MLO mammogram of the left breast. 57 y/o patient.
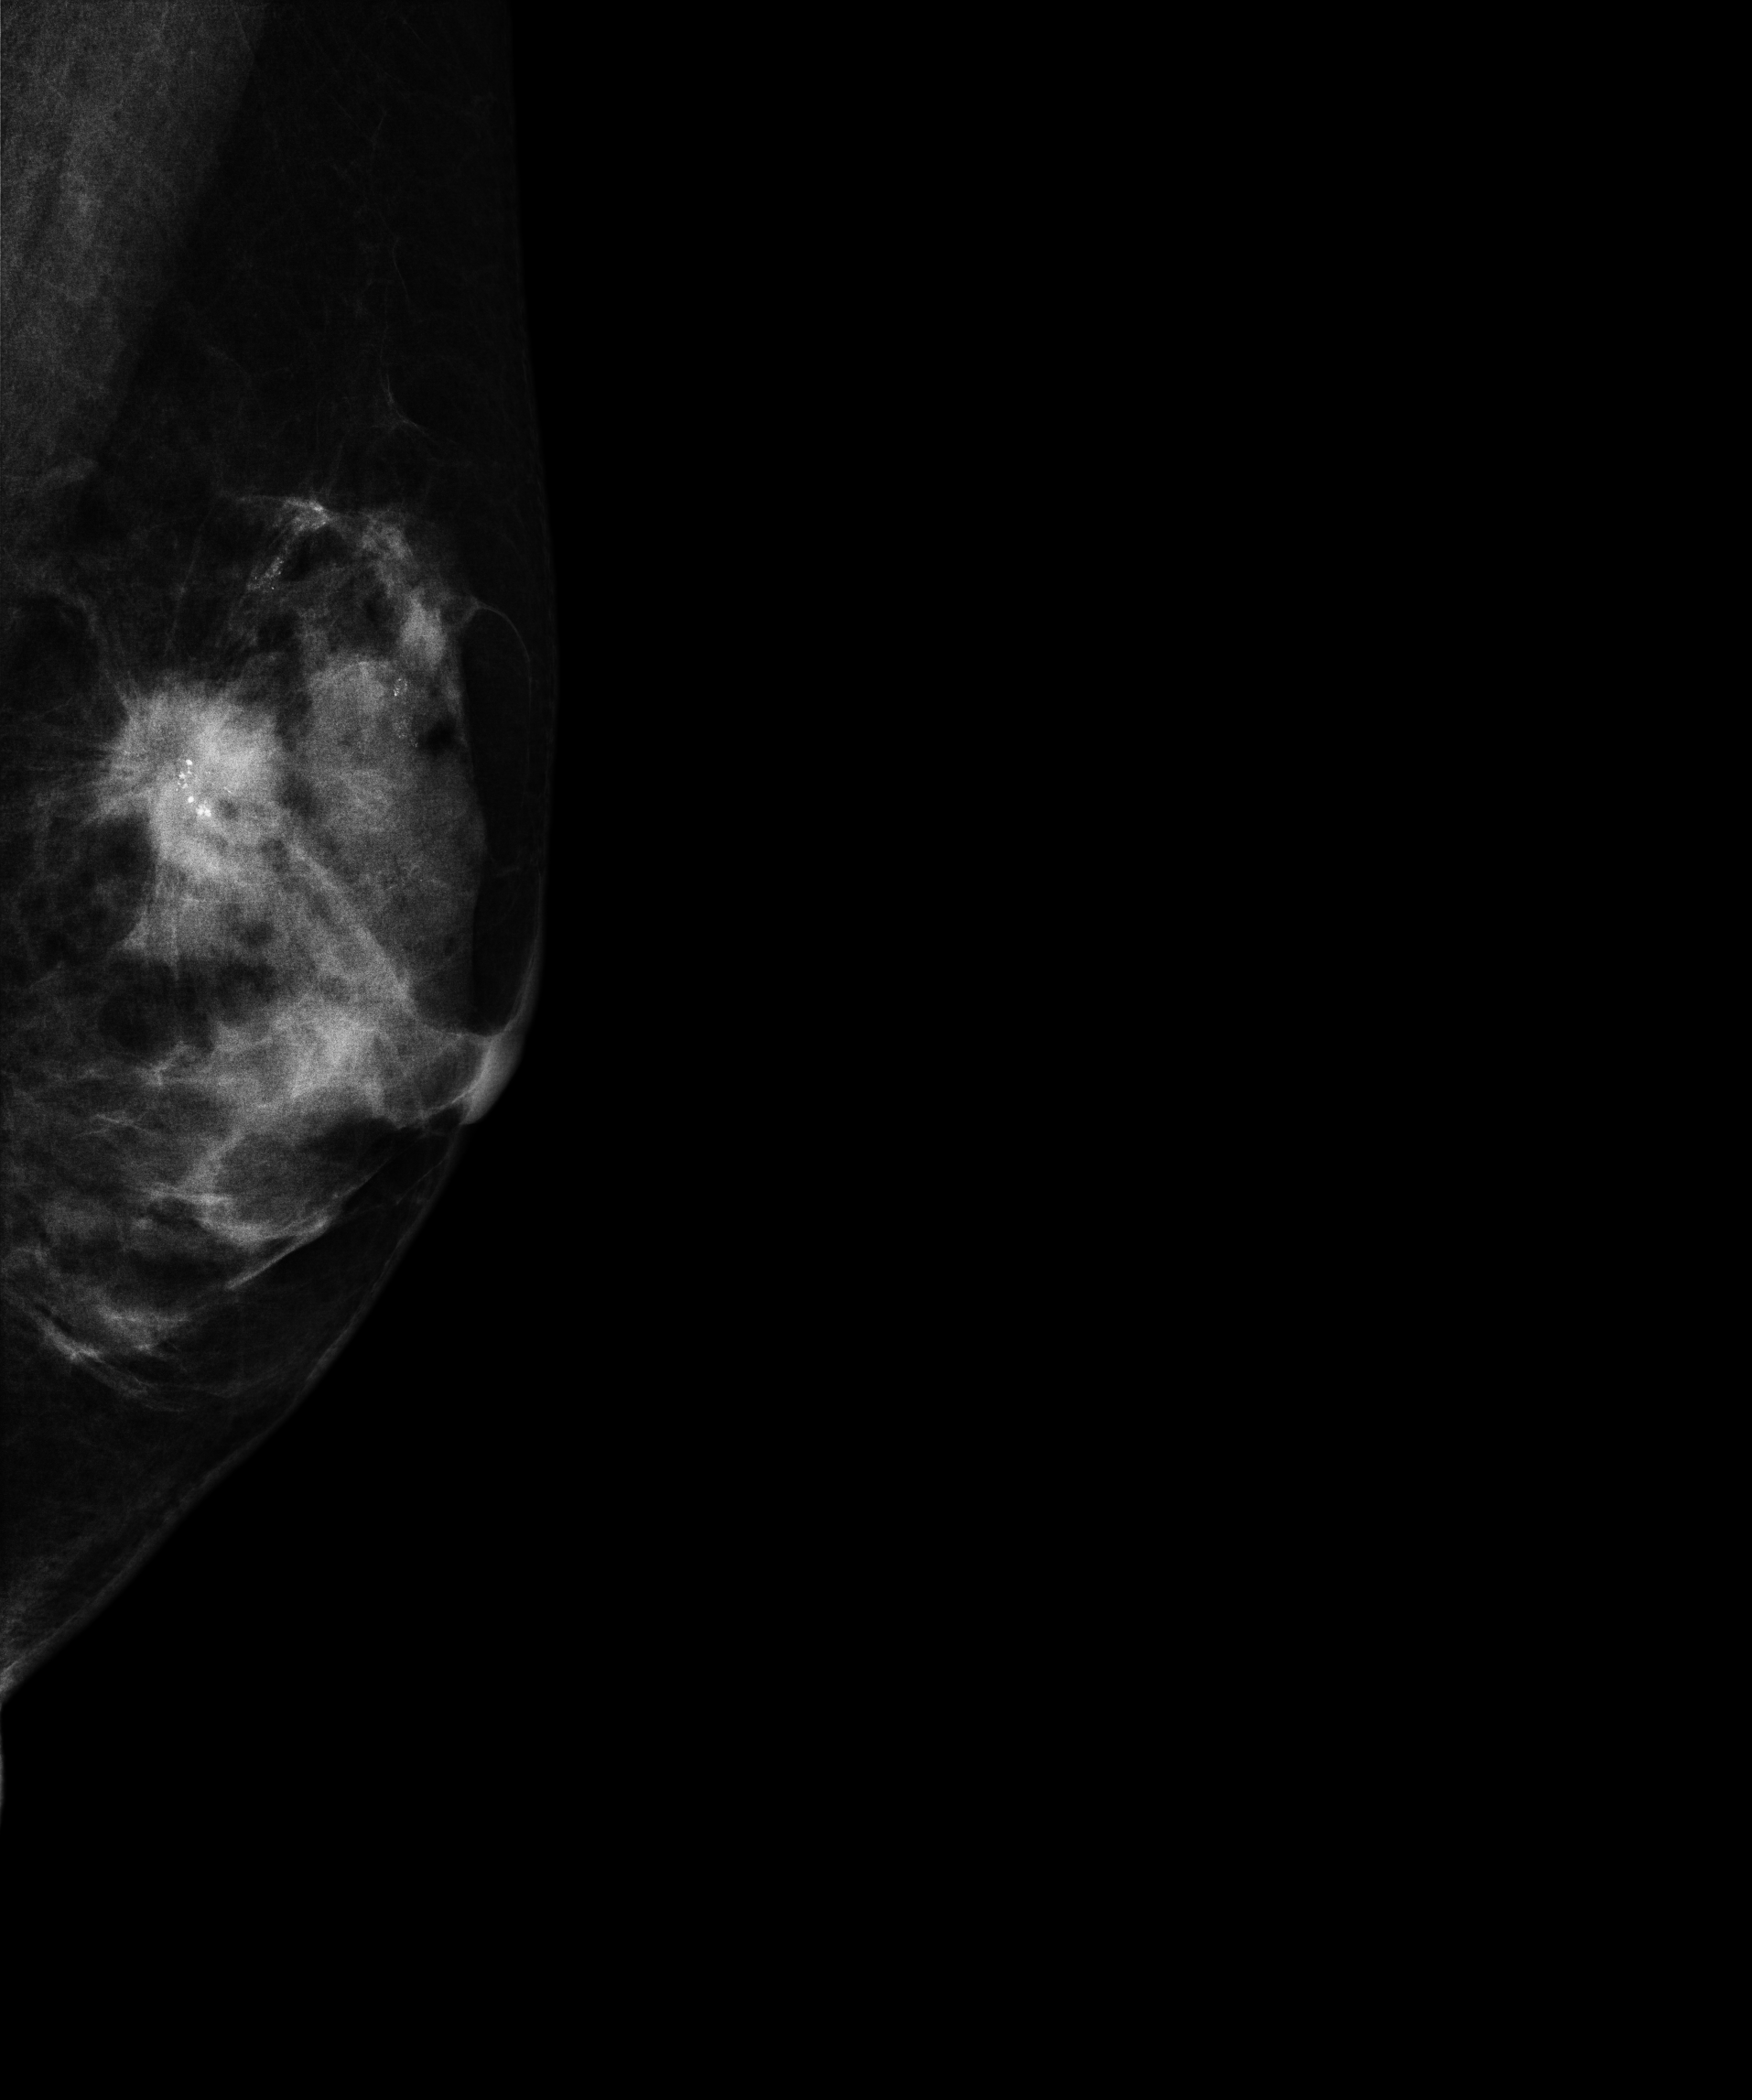
This breast has a mass and calcifications, biopsy-confirmed malignant. Molecular subtype: luminal A.